Mammogram — right medio-lateral oblique. 27-year-old patient.
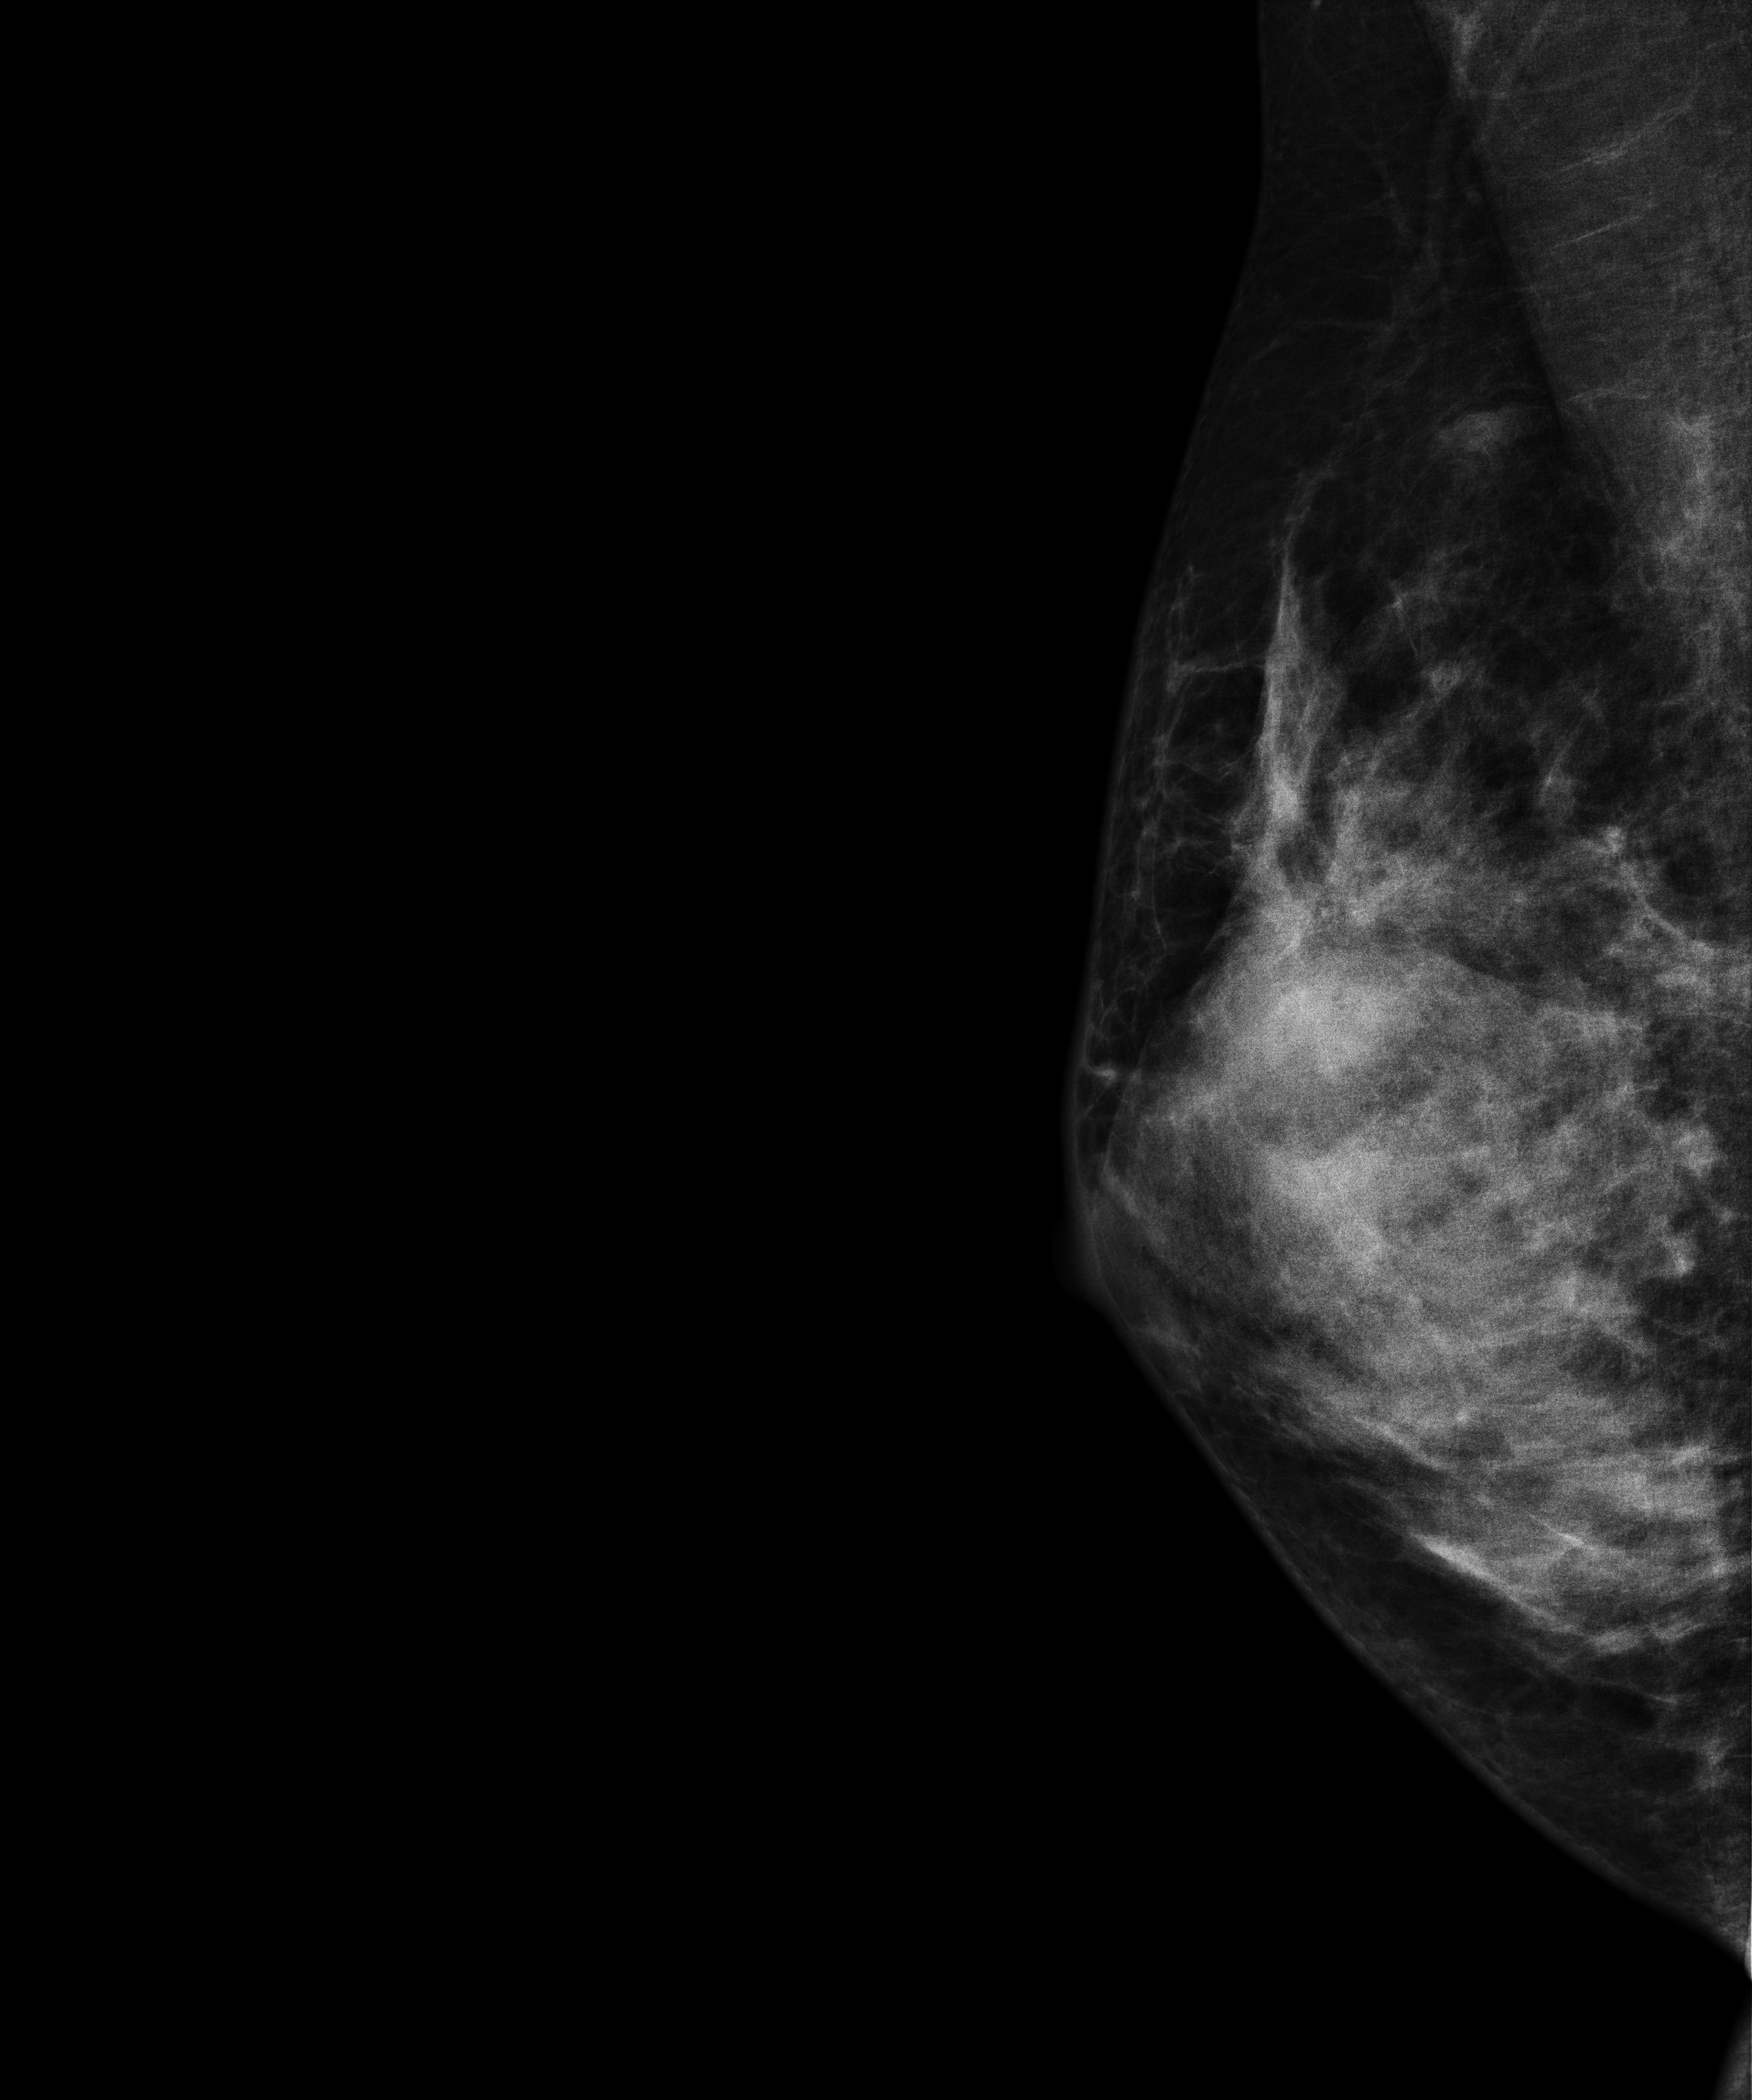
This breast has a mass, pathology-confirmed benign.